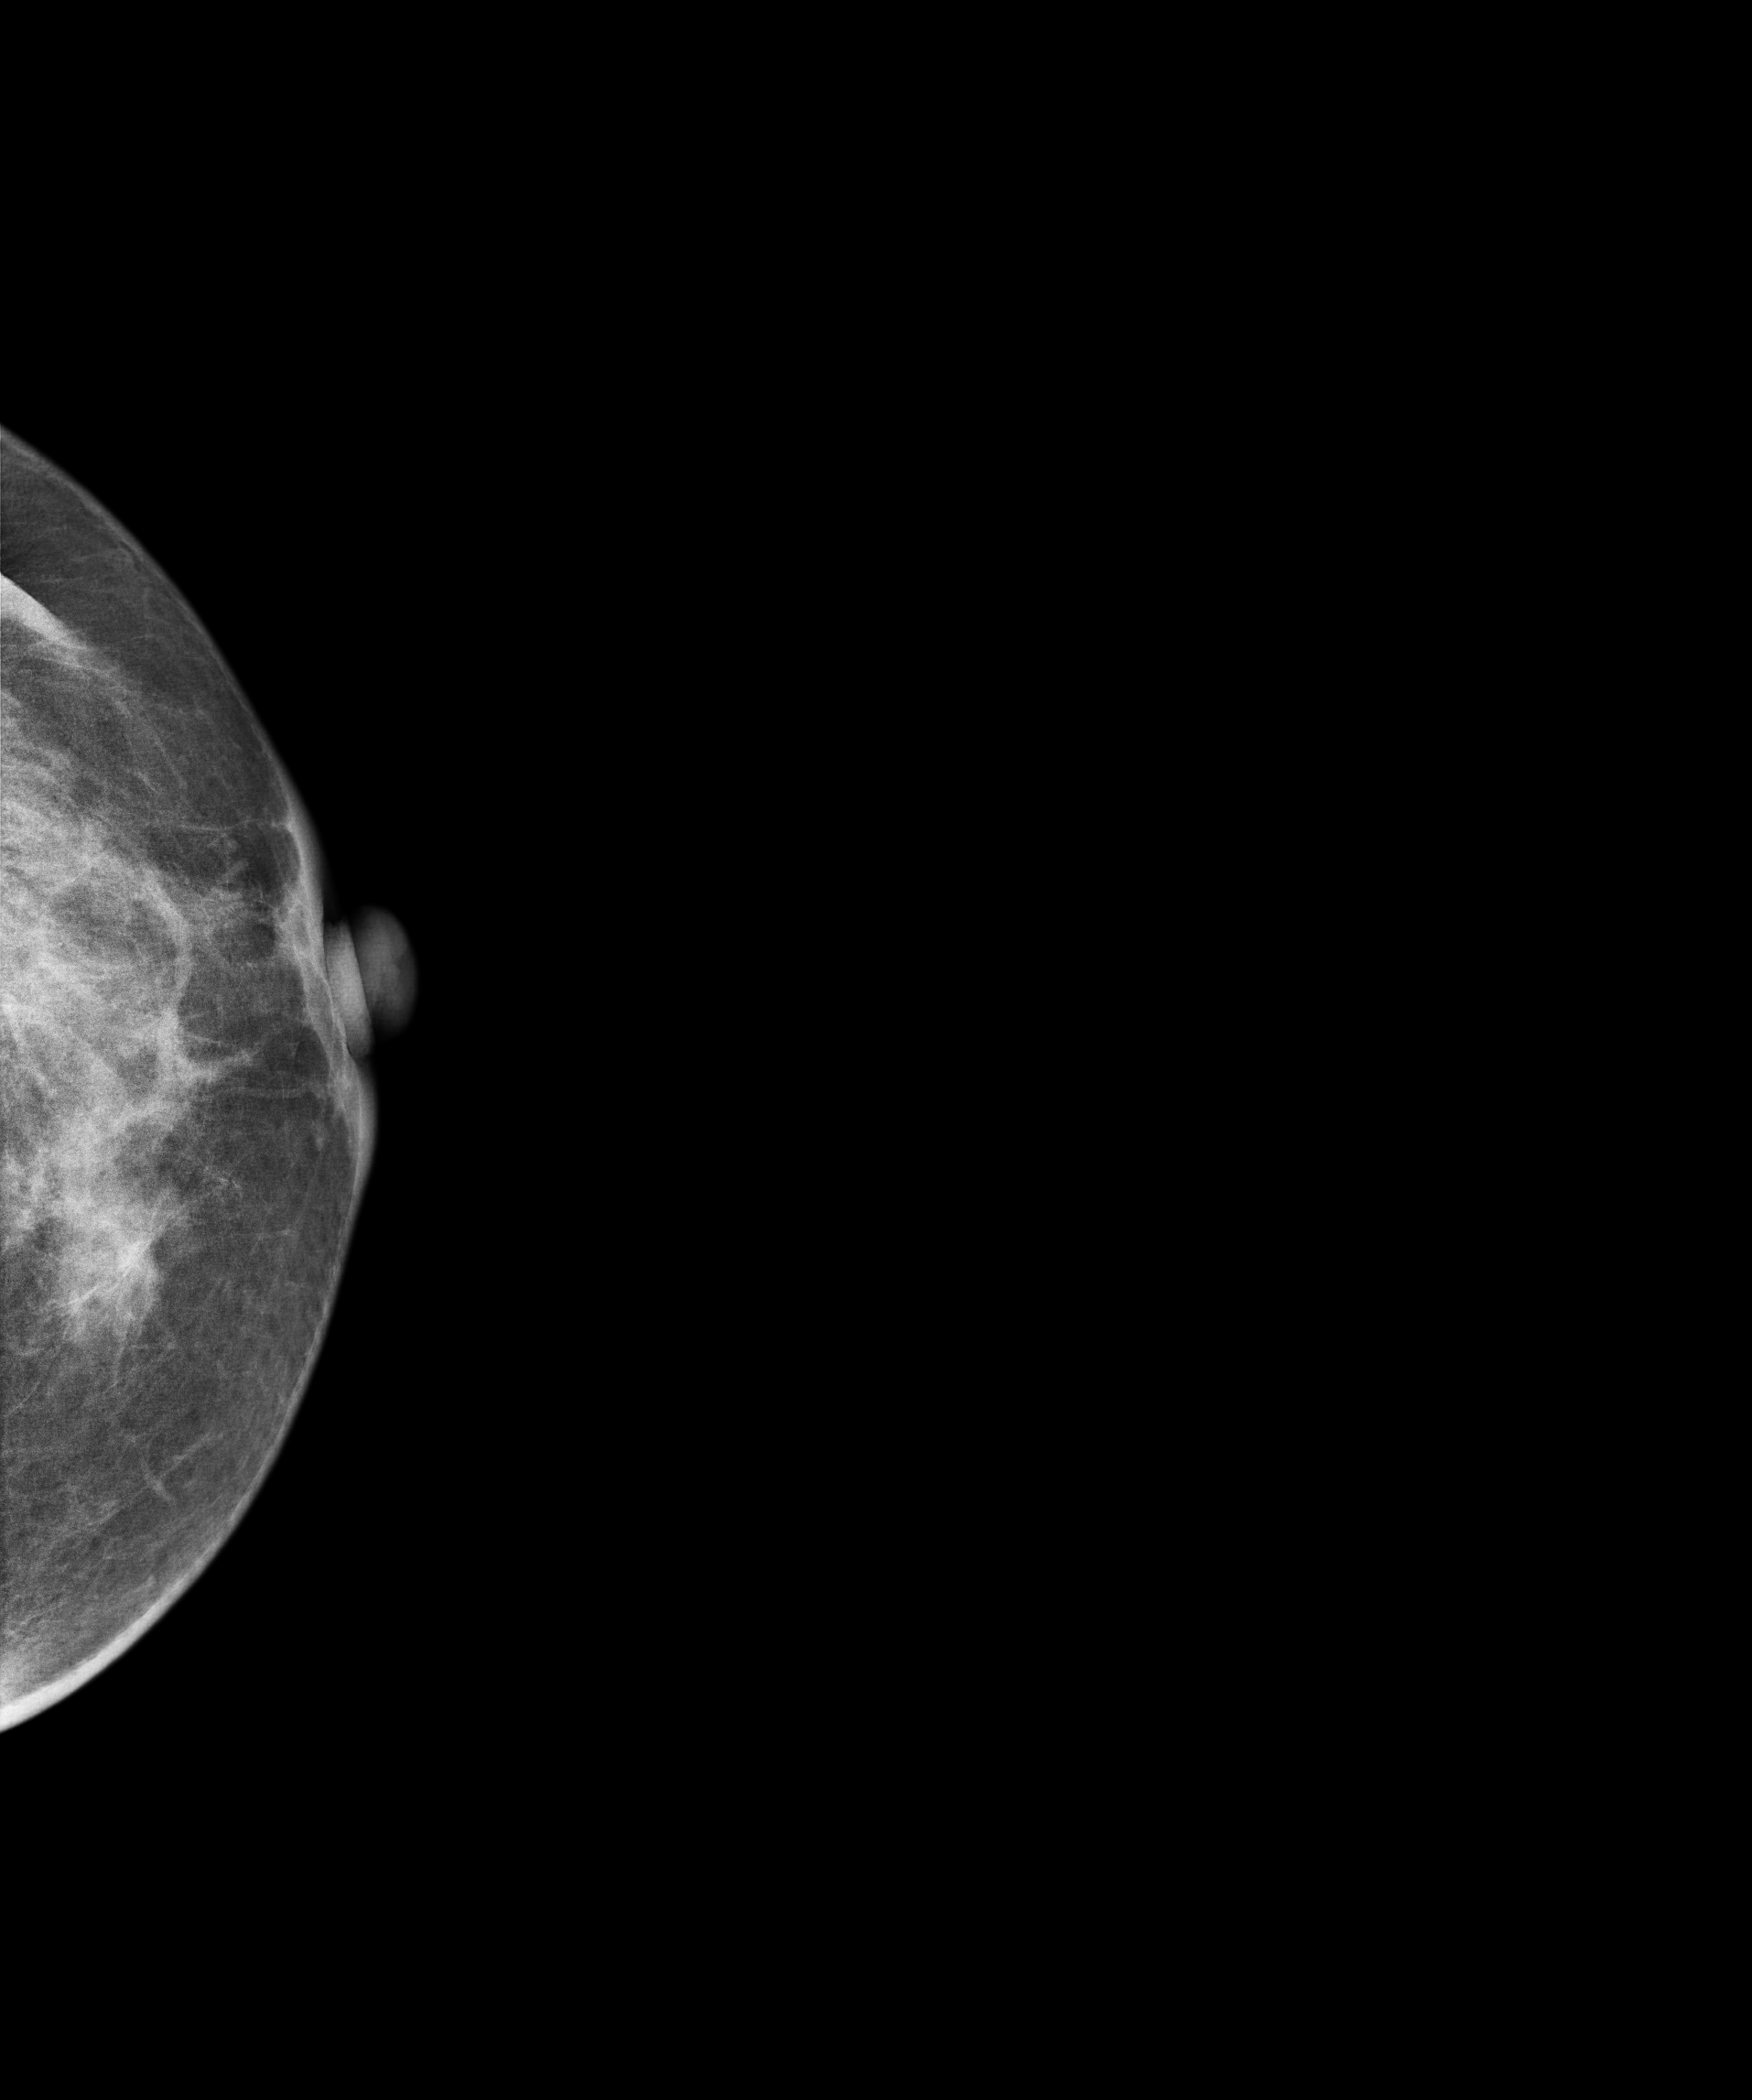
Cranio-caudal mammogram of the left breast. Patient age 56.
This breast has a mass, pathology-confirmed malignant.